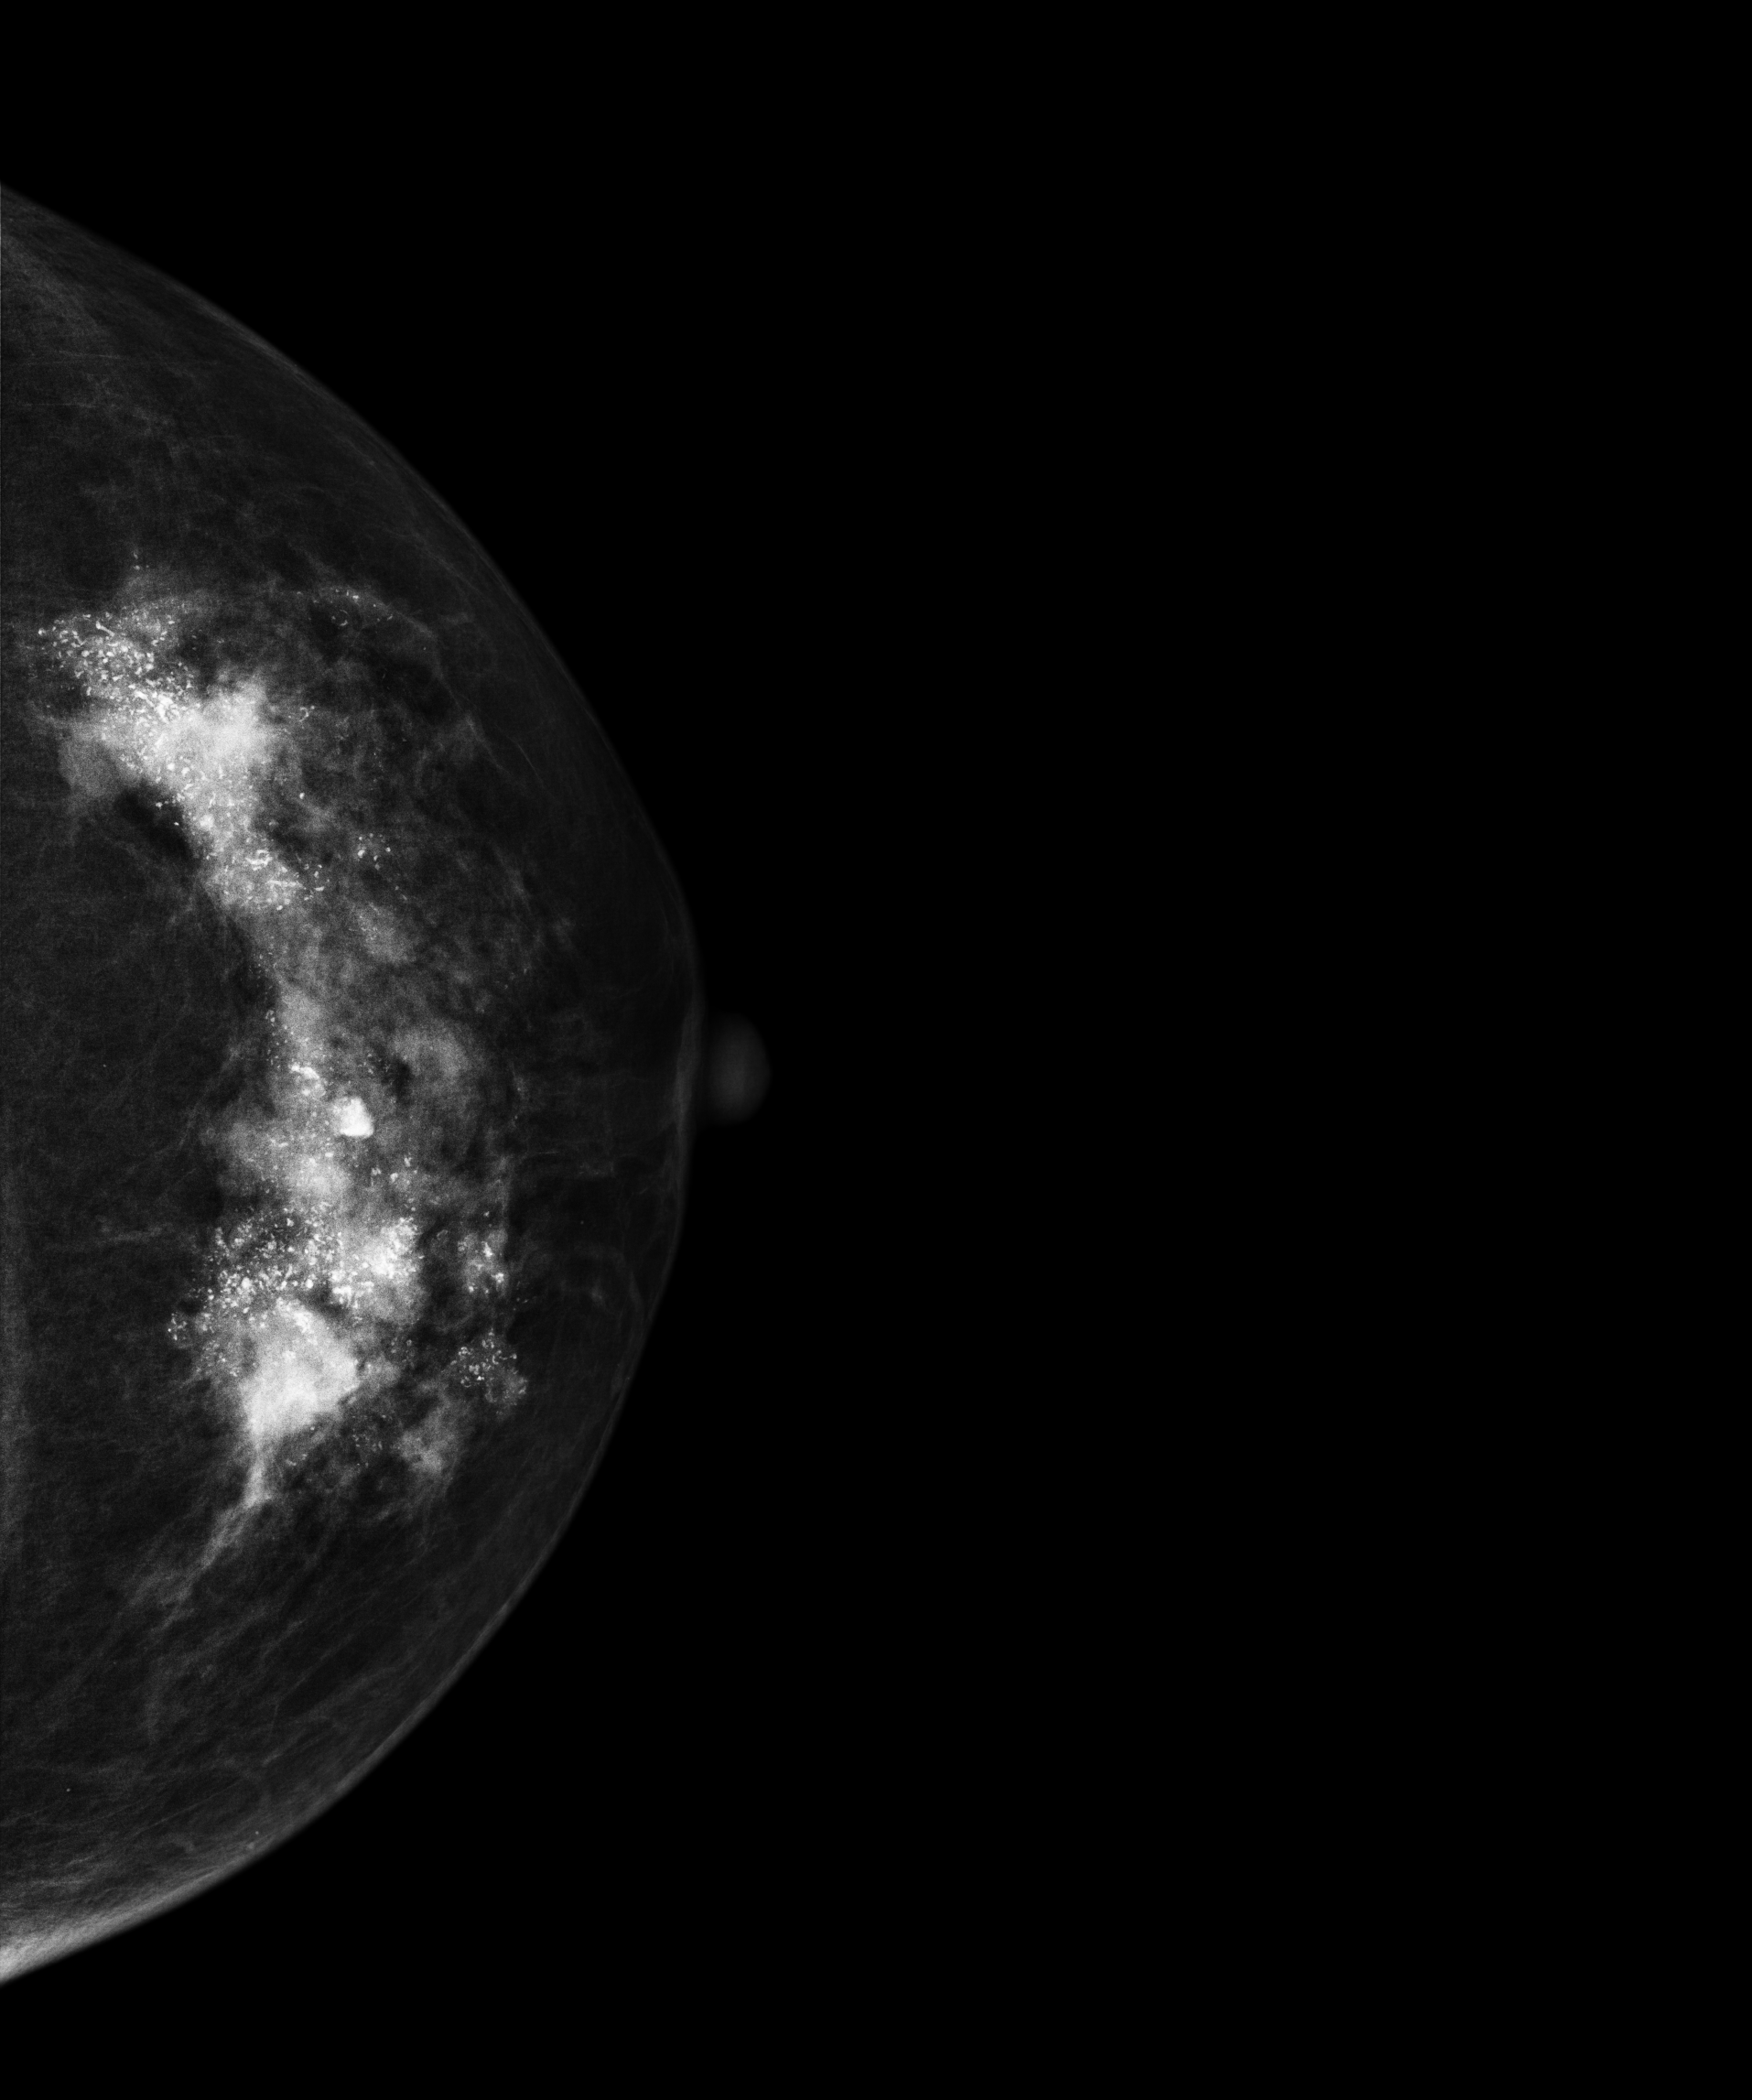
CC mammogram of the left breast. Patient age 64.
This breast has a mass and calcifications, histologically confirmed malignant.